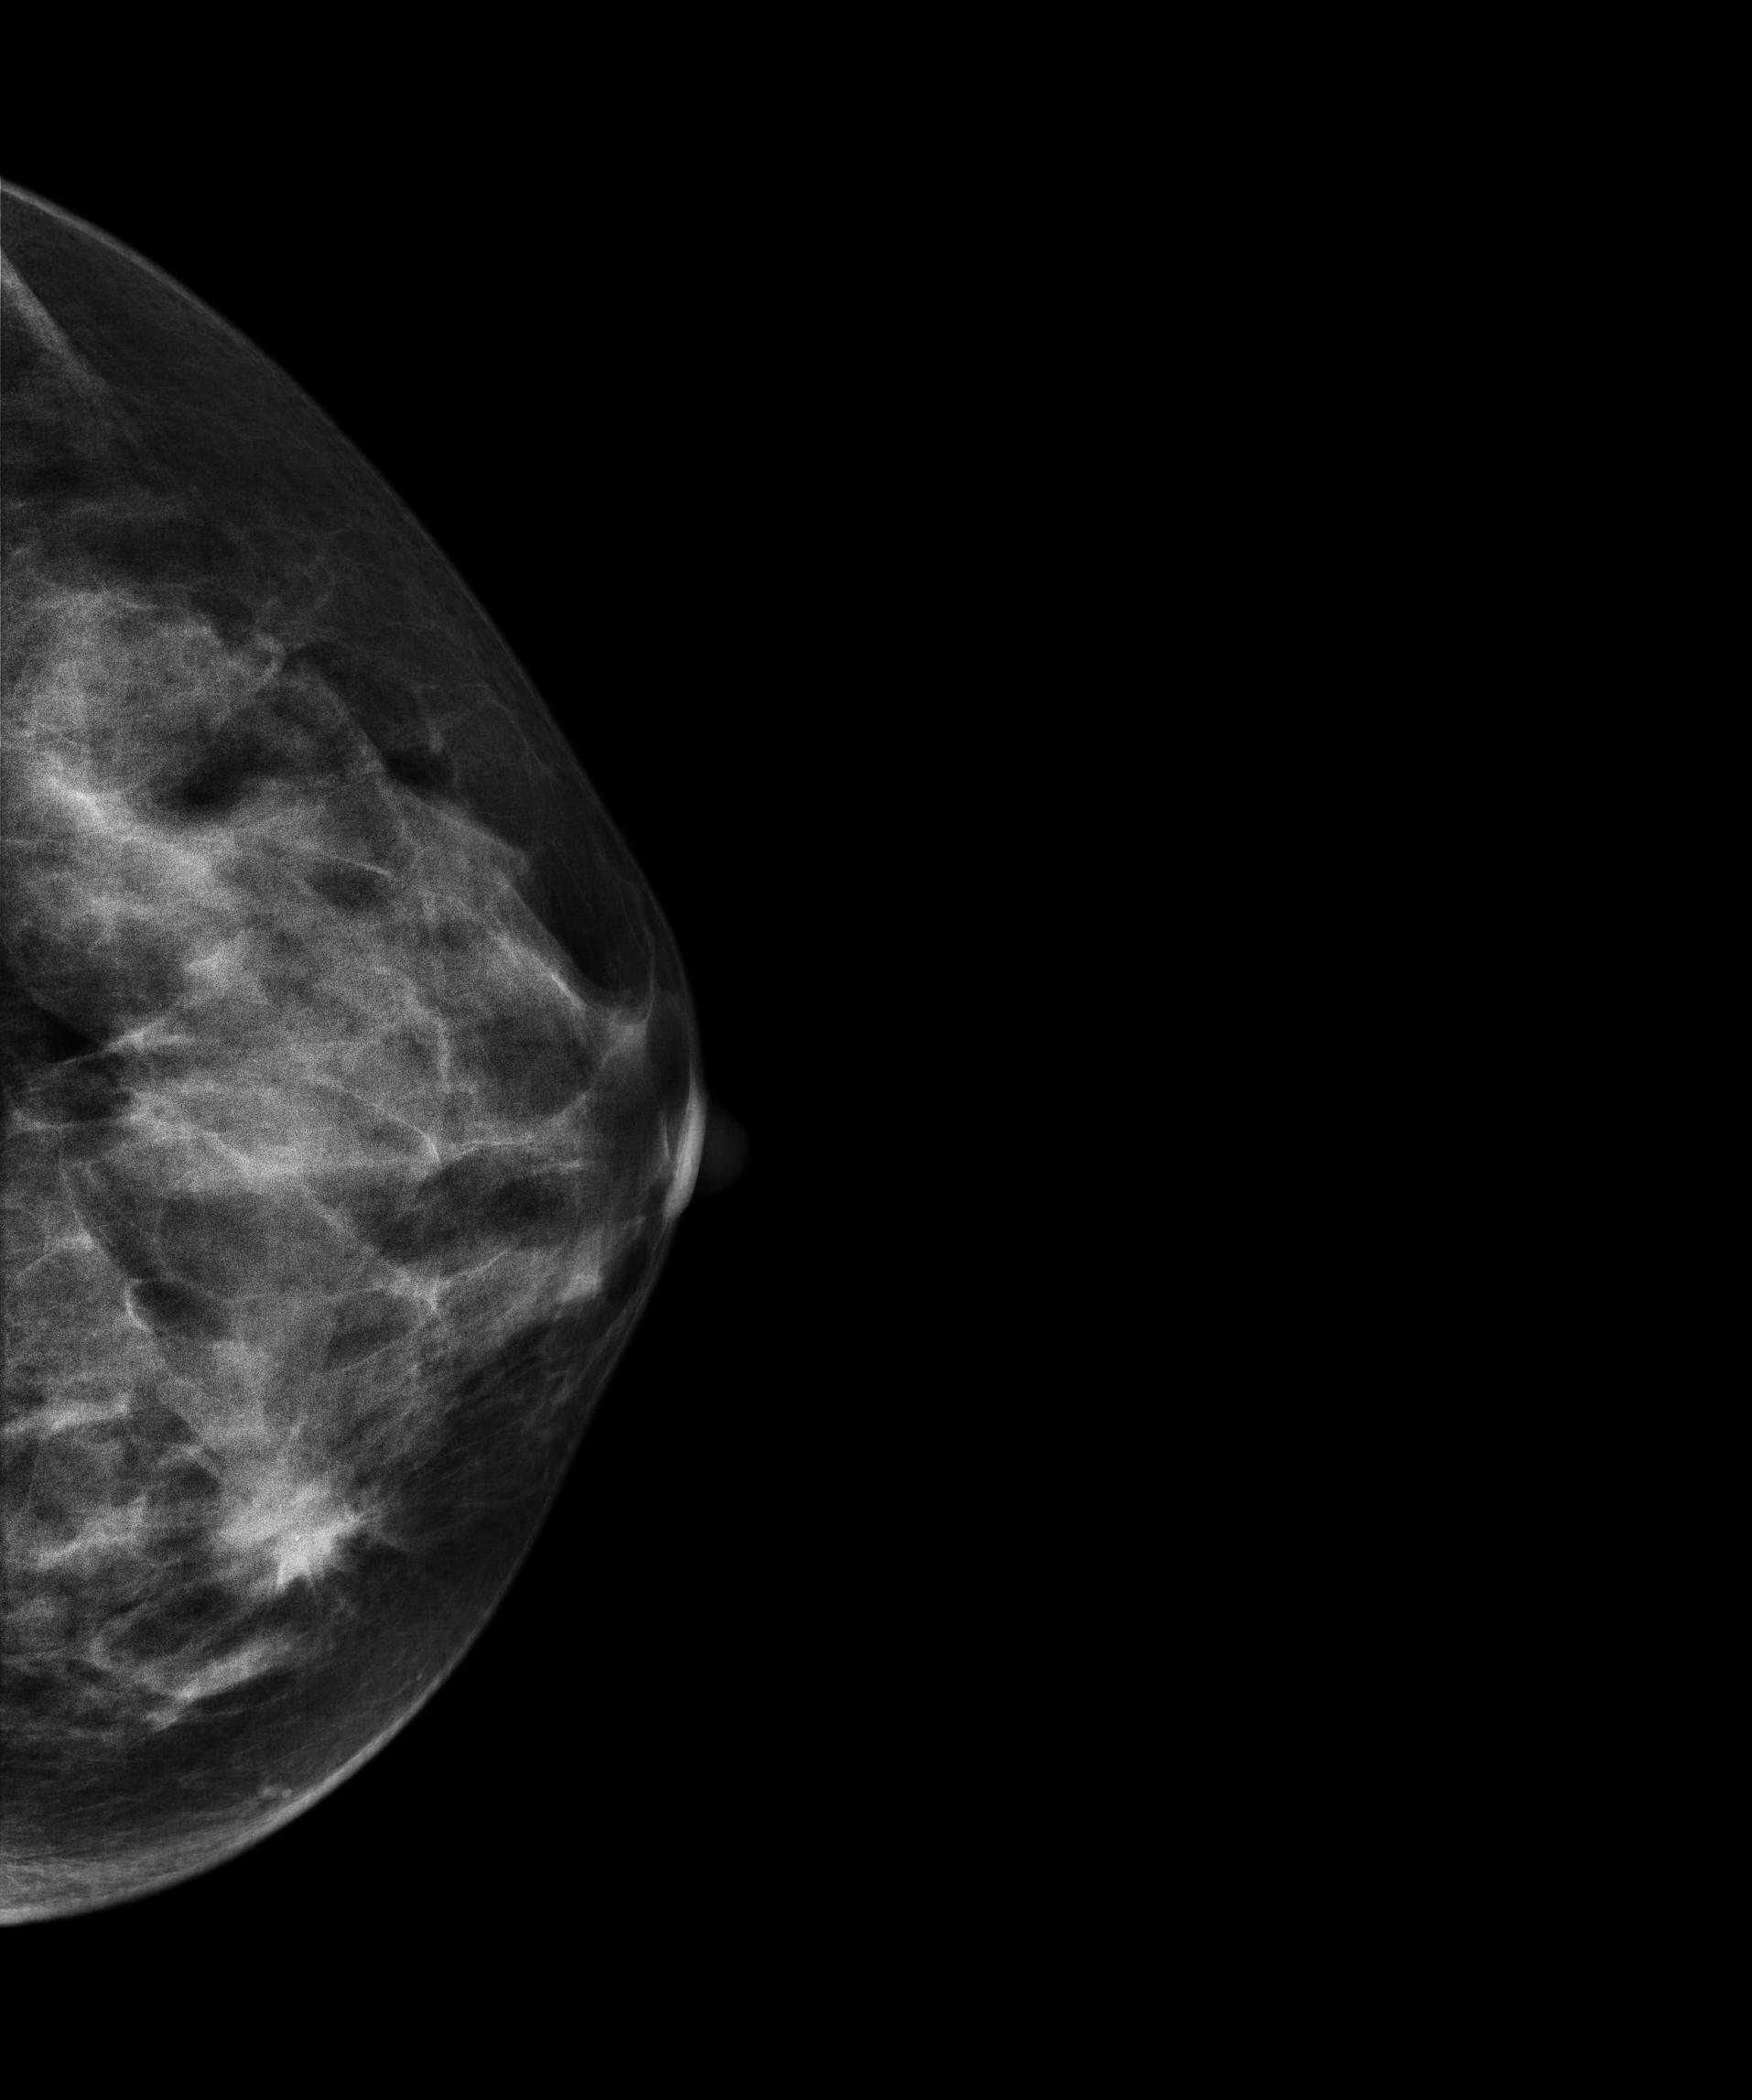
Left-breast mammogram, CC. Patient age 51.
This breast has a mass, pathology-confirmed malignant. Molecular subtype: luminal B.